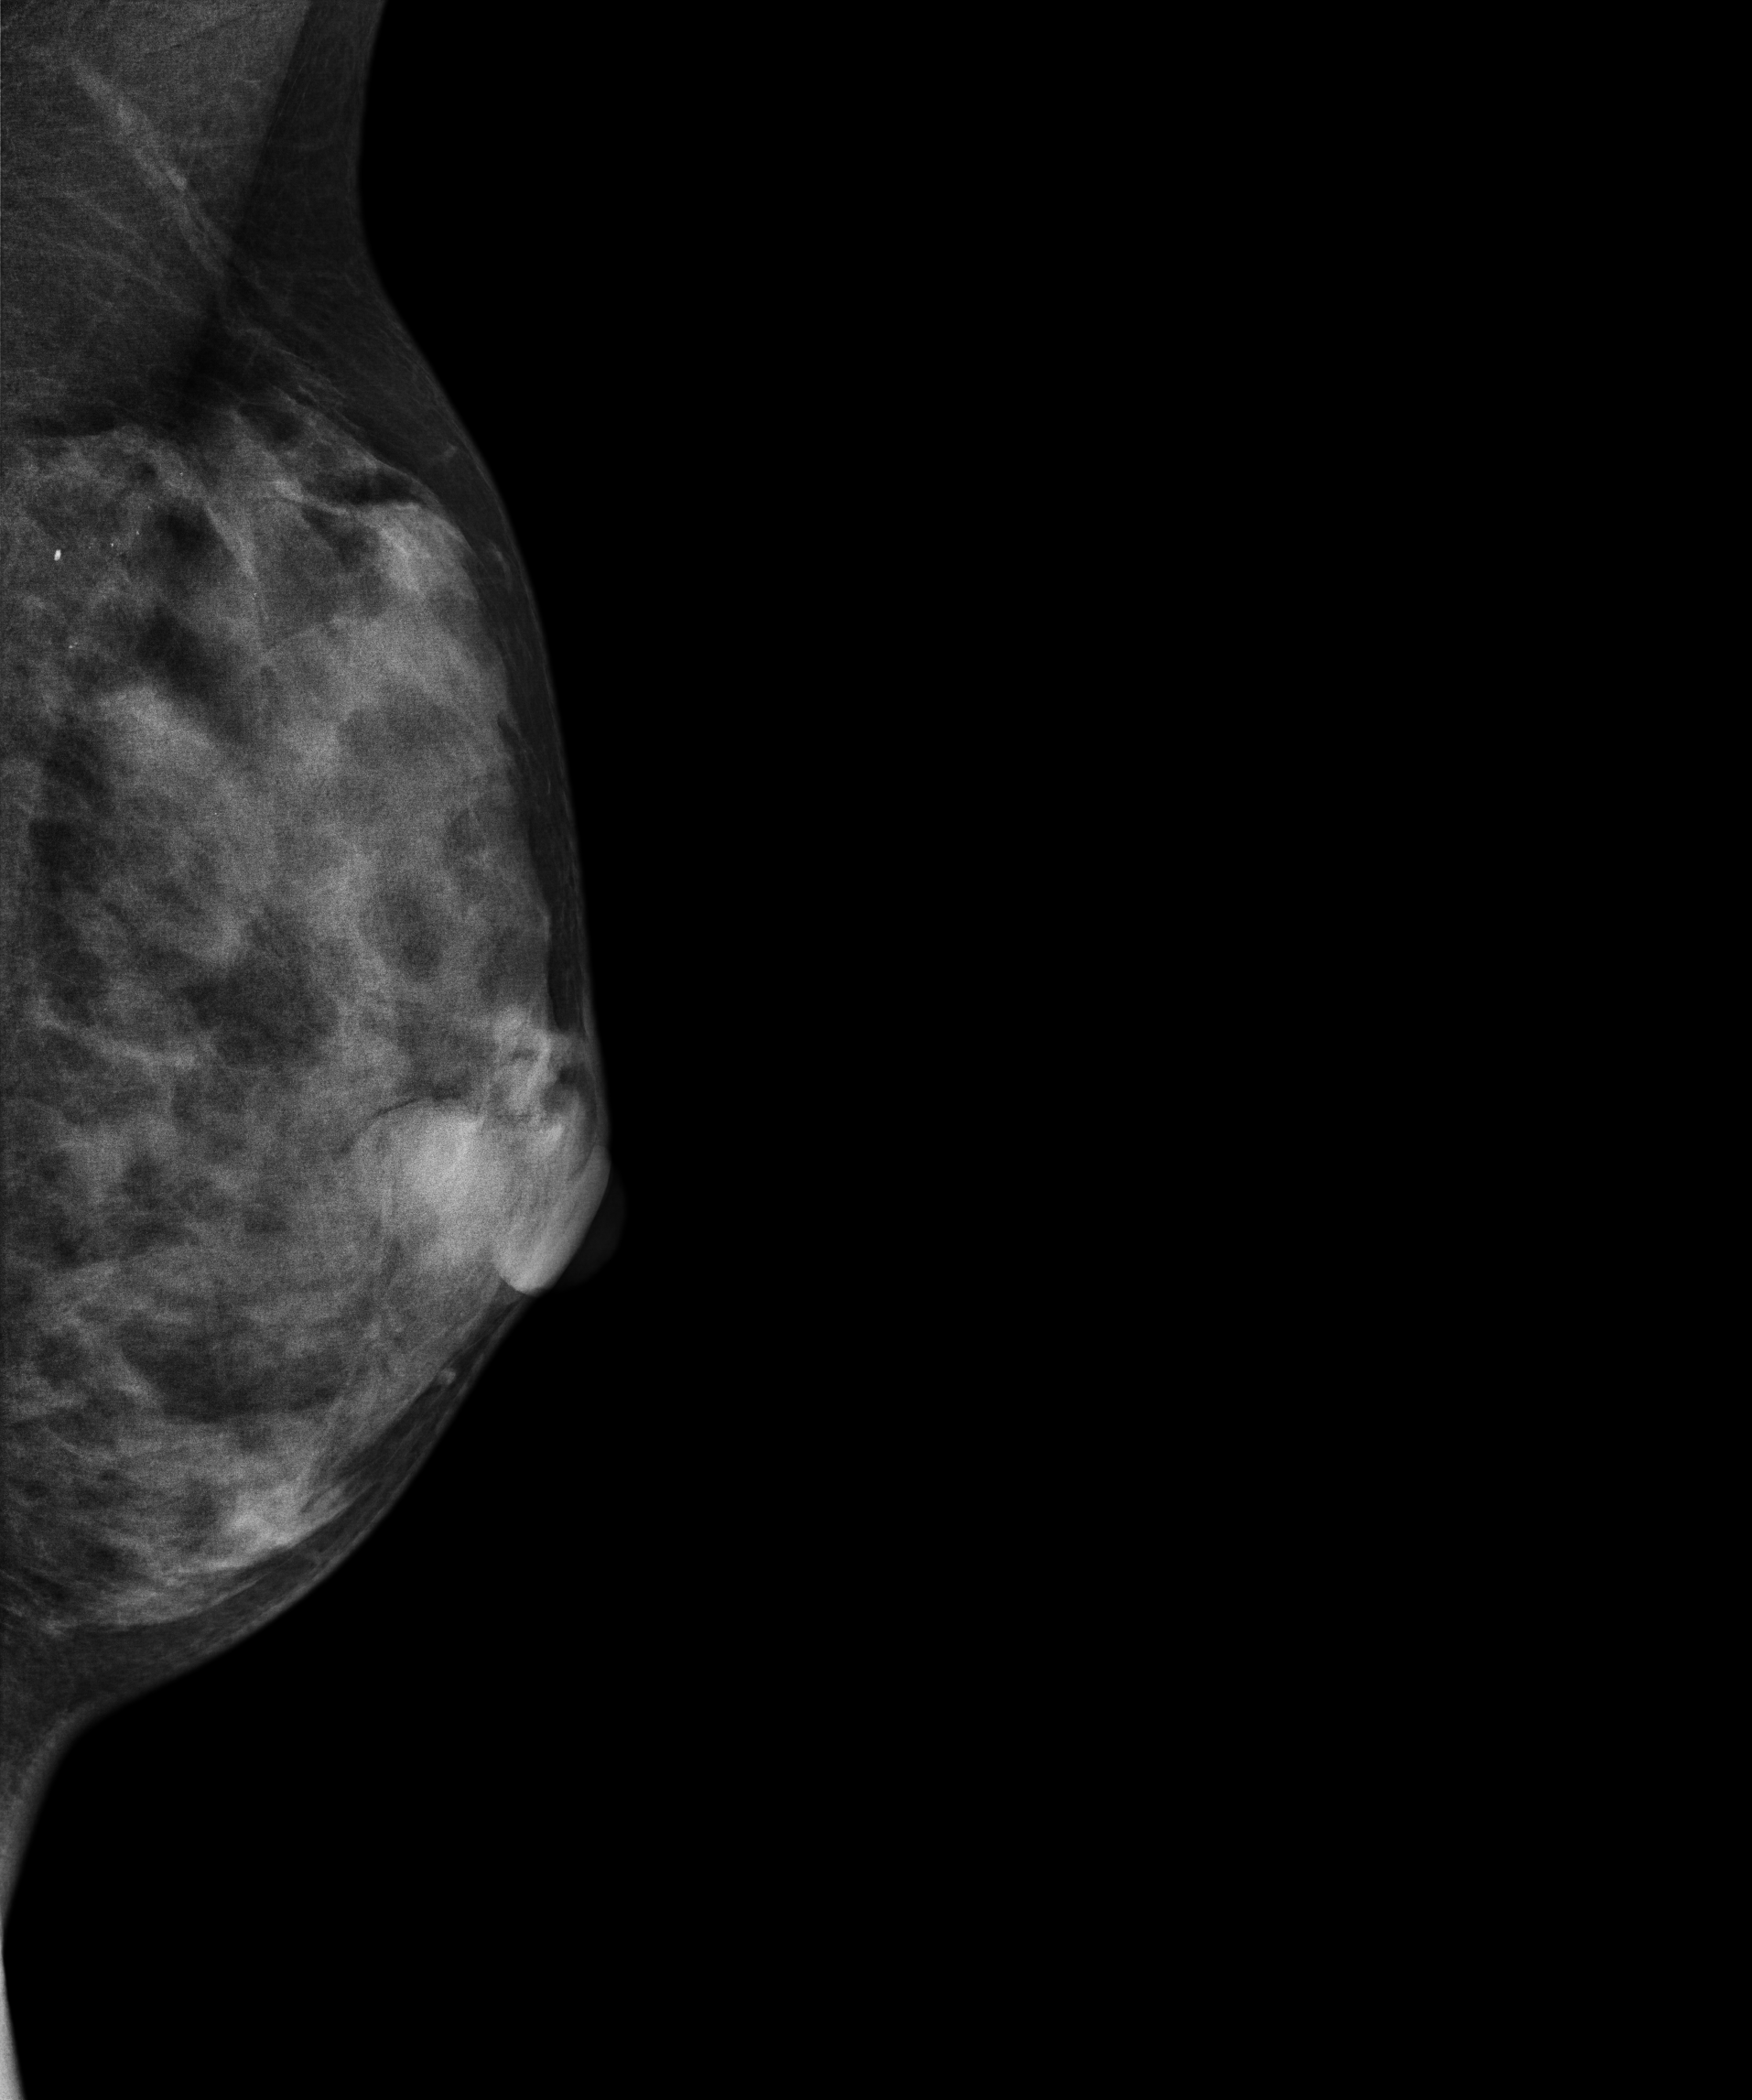
Medio-lateral oblique mammogram of the left breast. 26-year-old patient.
This breast has a mass and calcifications, histologically confirmed benign.